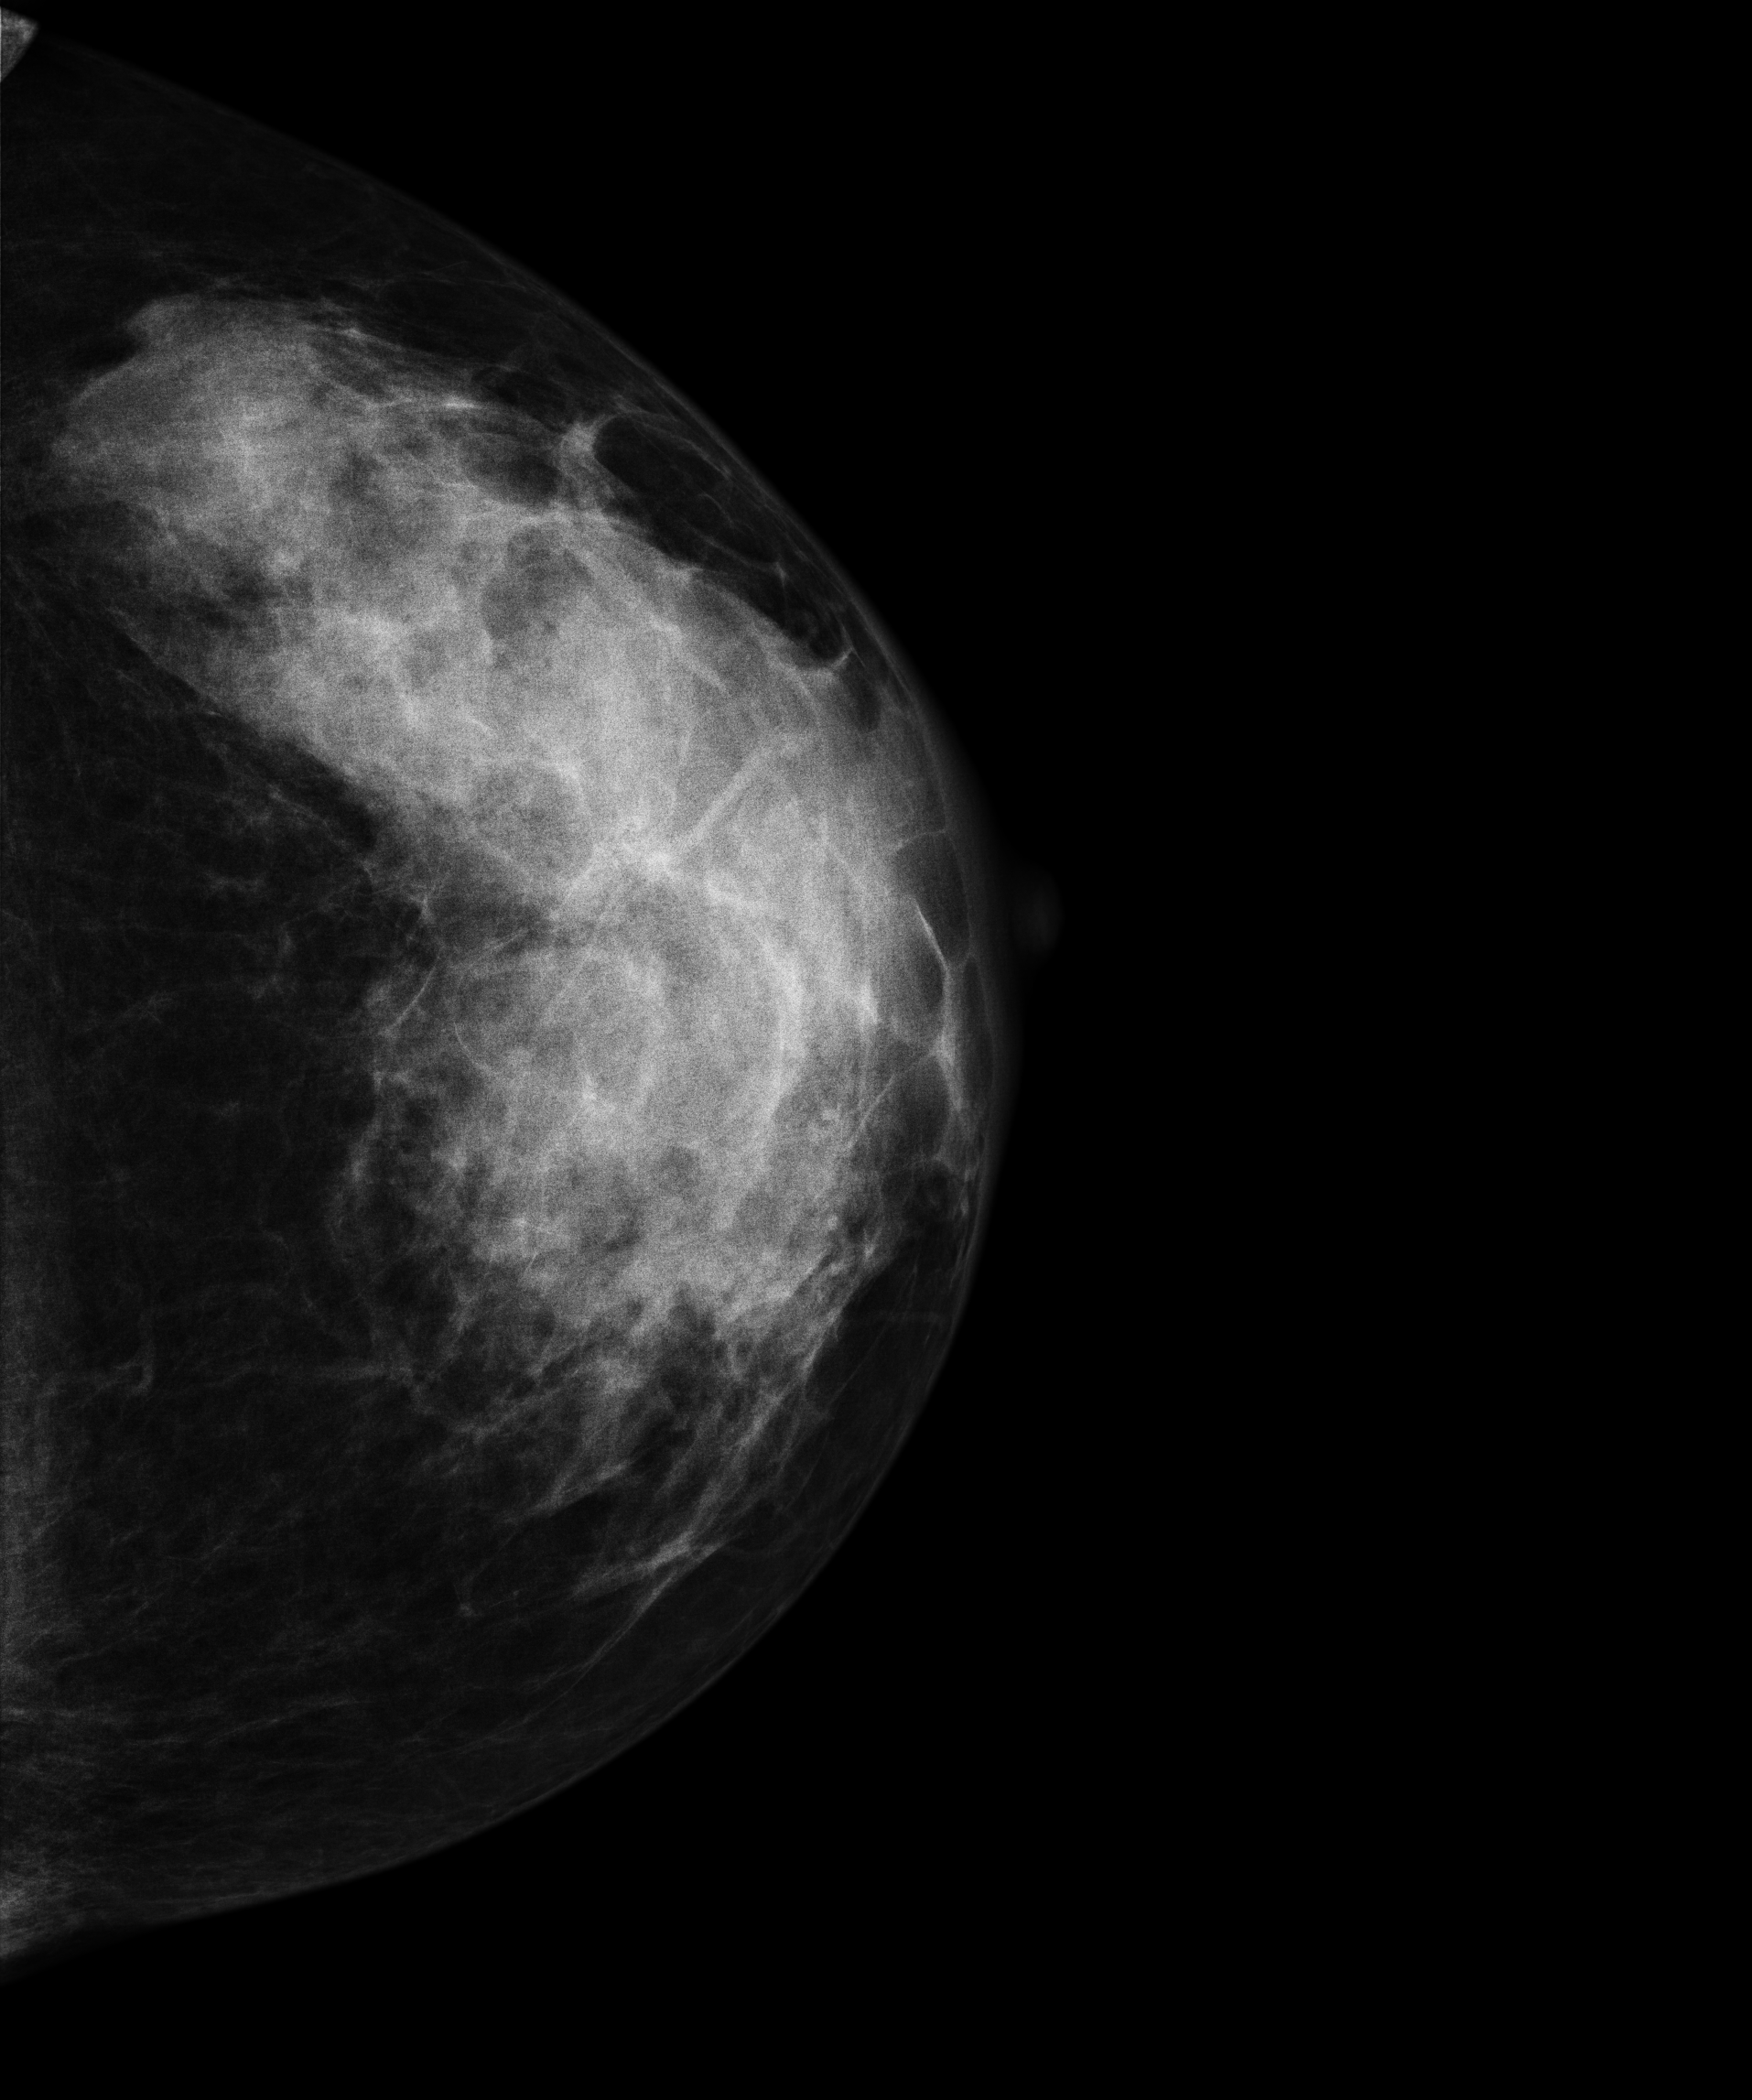
Mammogram, left breast, cranio-caudal view. 48 y/o patient.
This breast has a mass, biopsy-confirmed malignant.